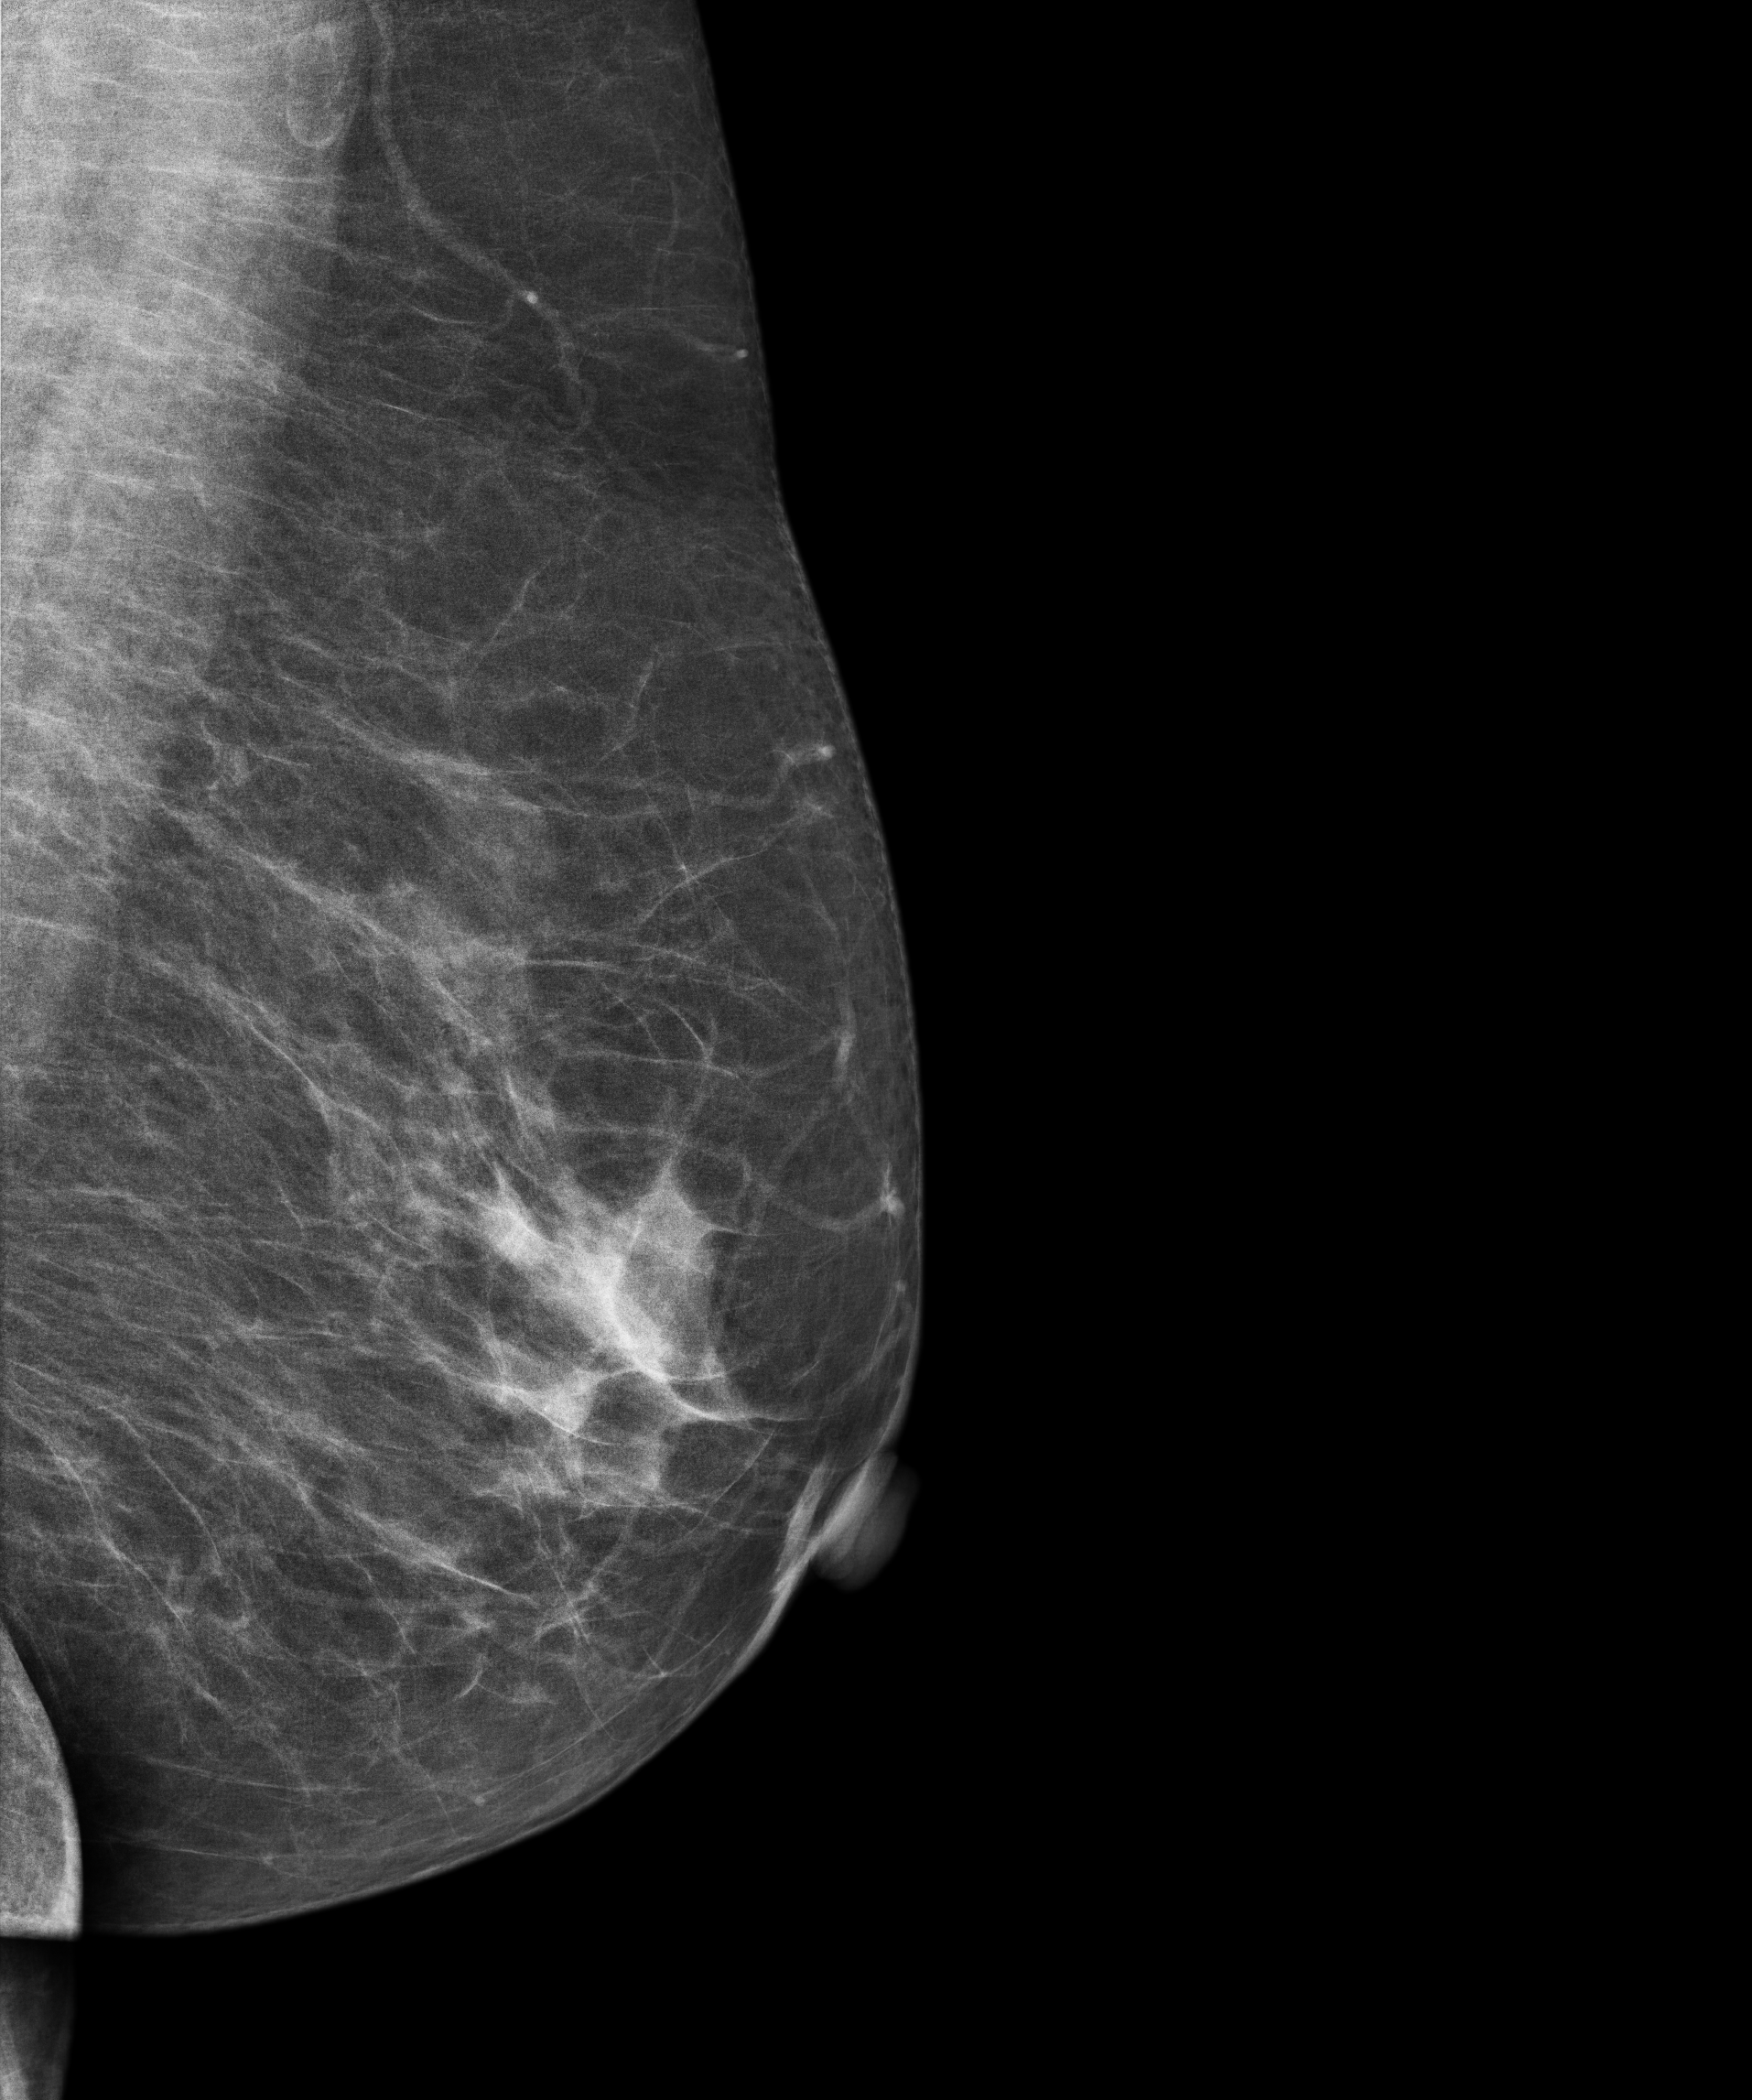
Left-breast mammogram, medio-lateral oblique. 69 y/o patient.
Contralateral breast — no documented abnormality on this side.